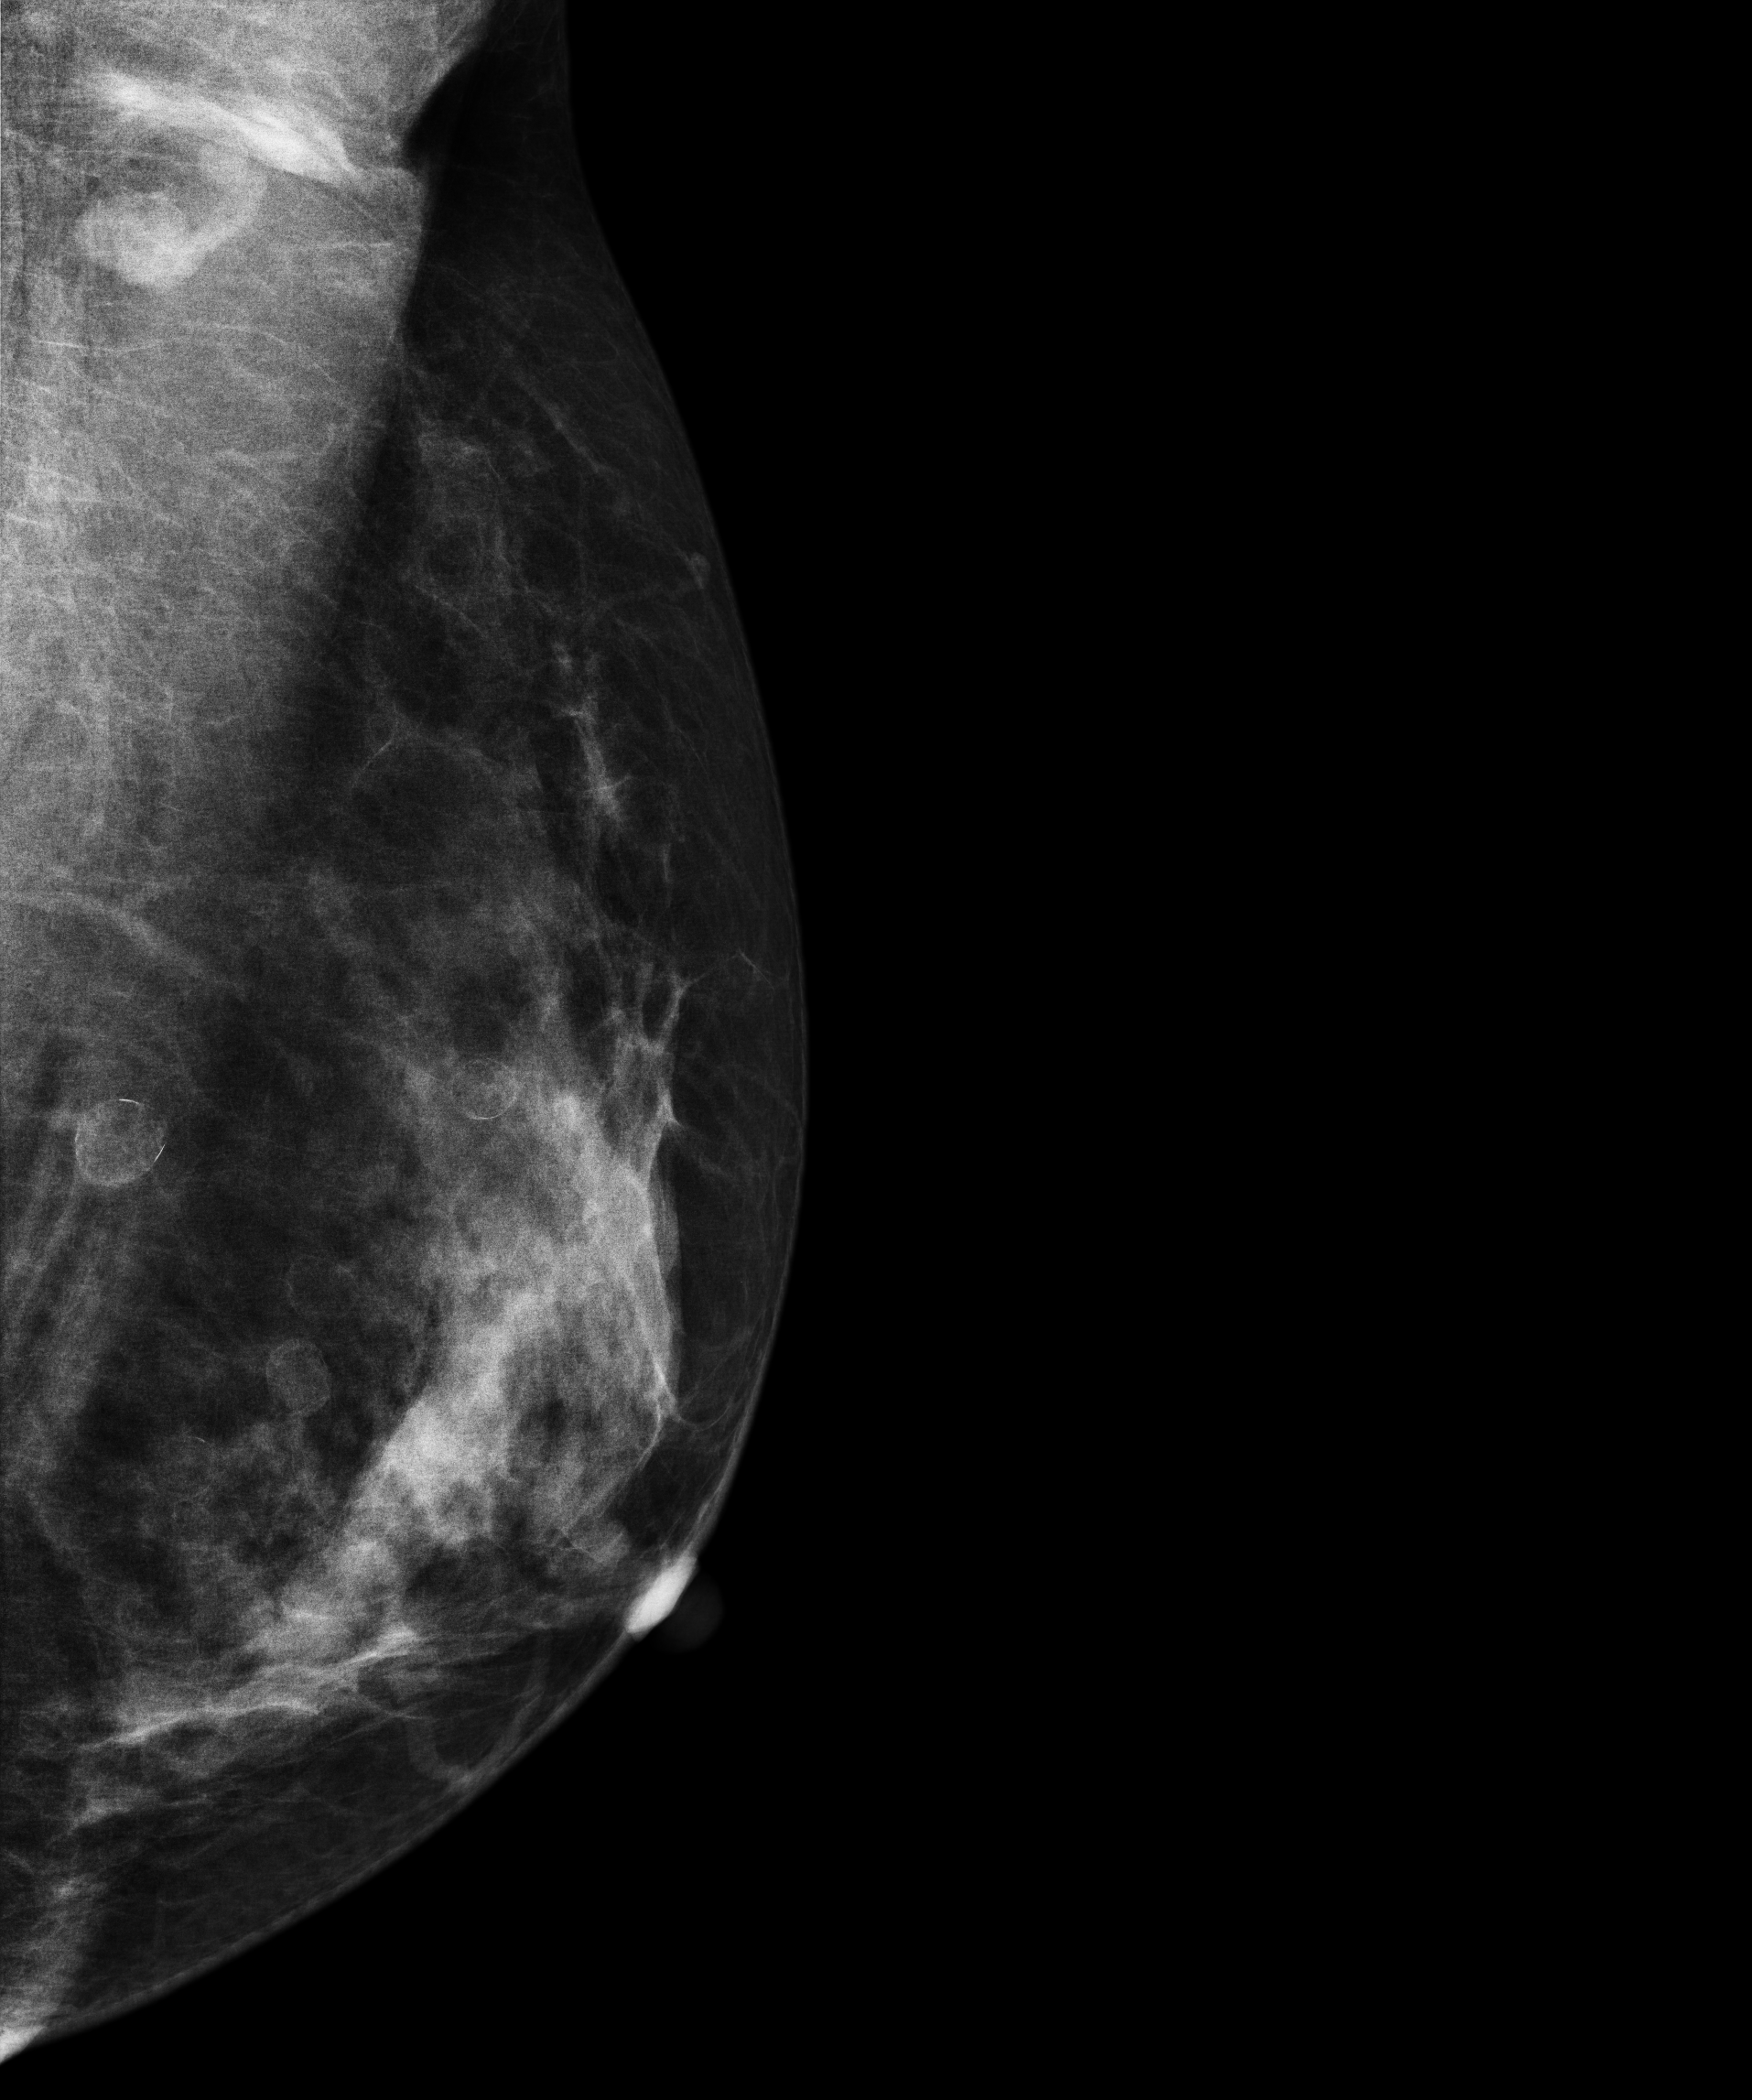
Medio-lateral oblique mammogram of the left breast. Patient age 38.
This breast has a mass, biopsy-proven benign.